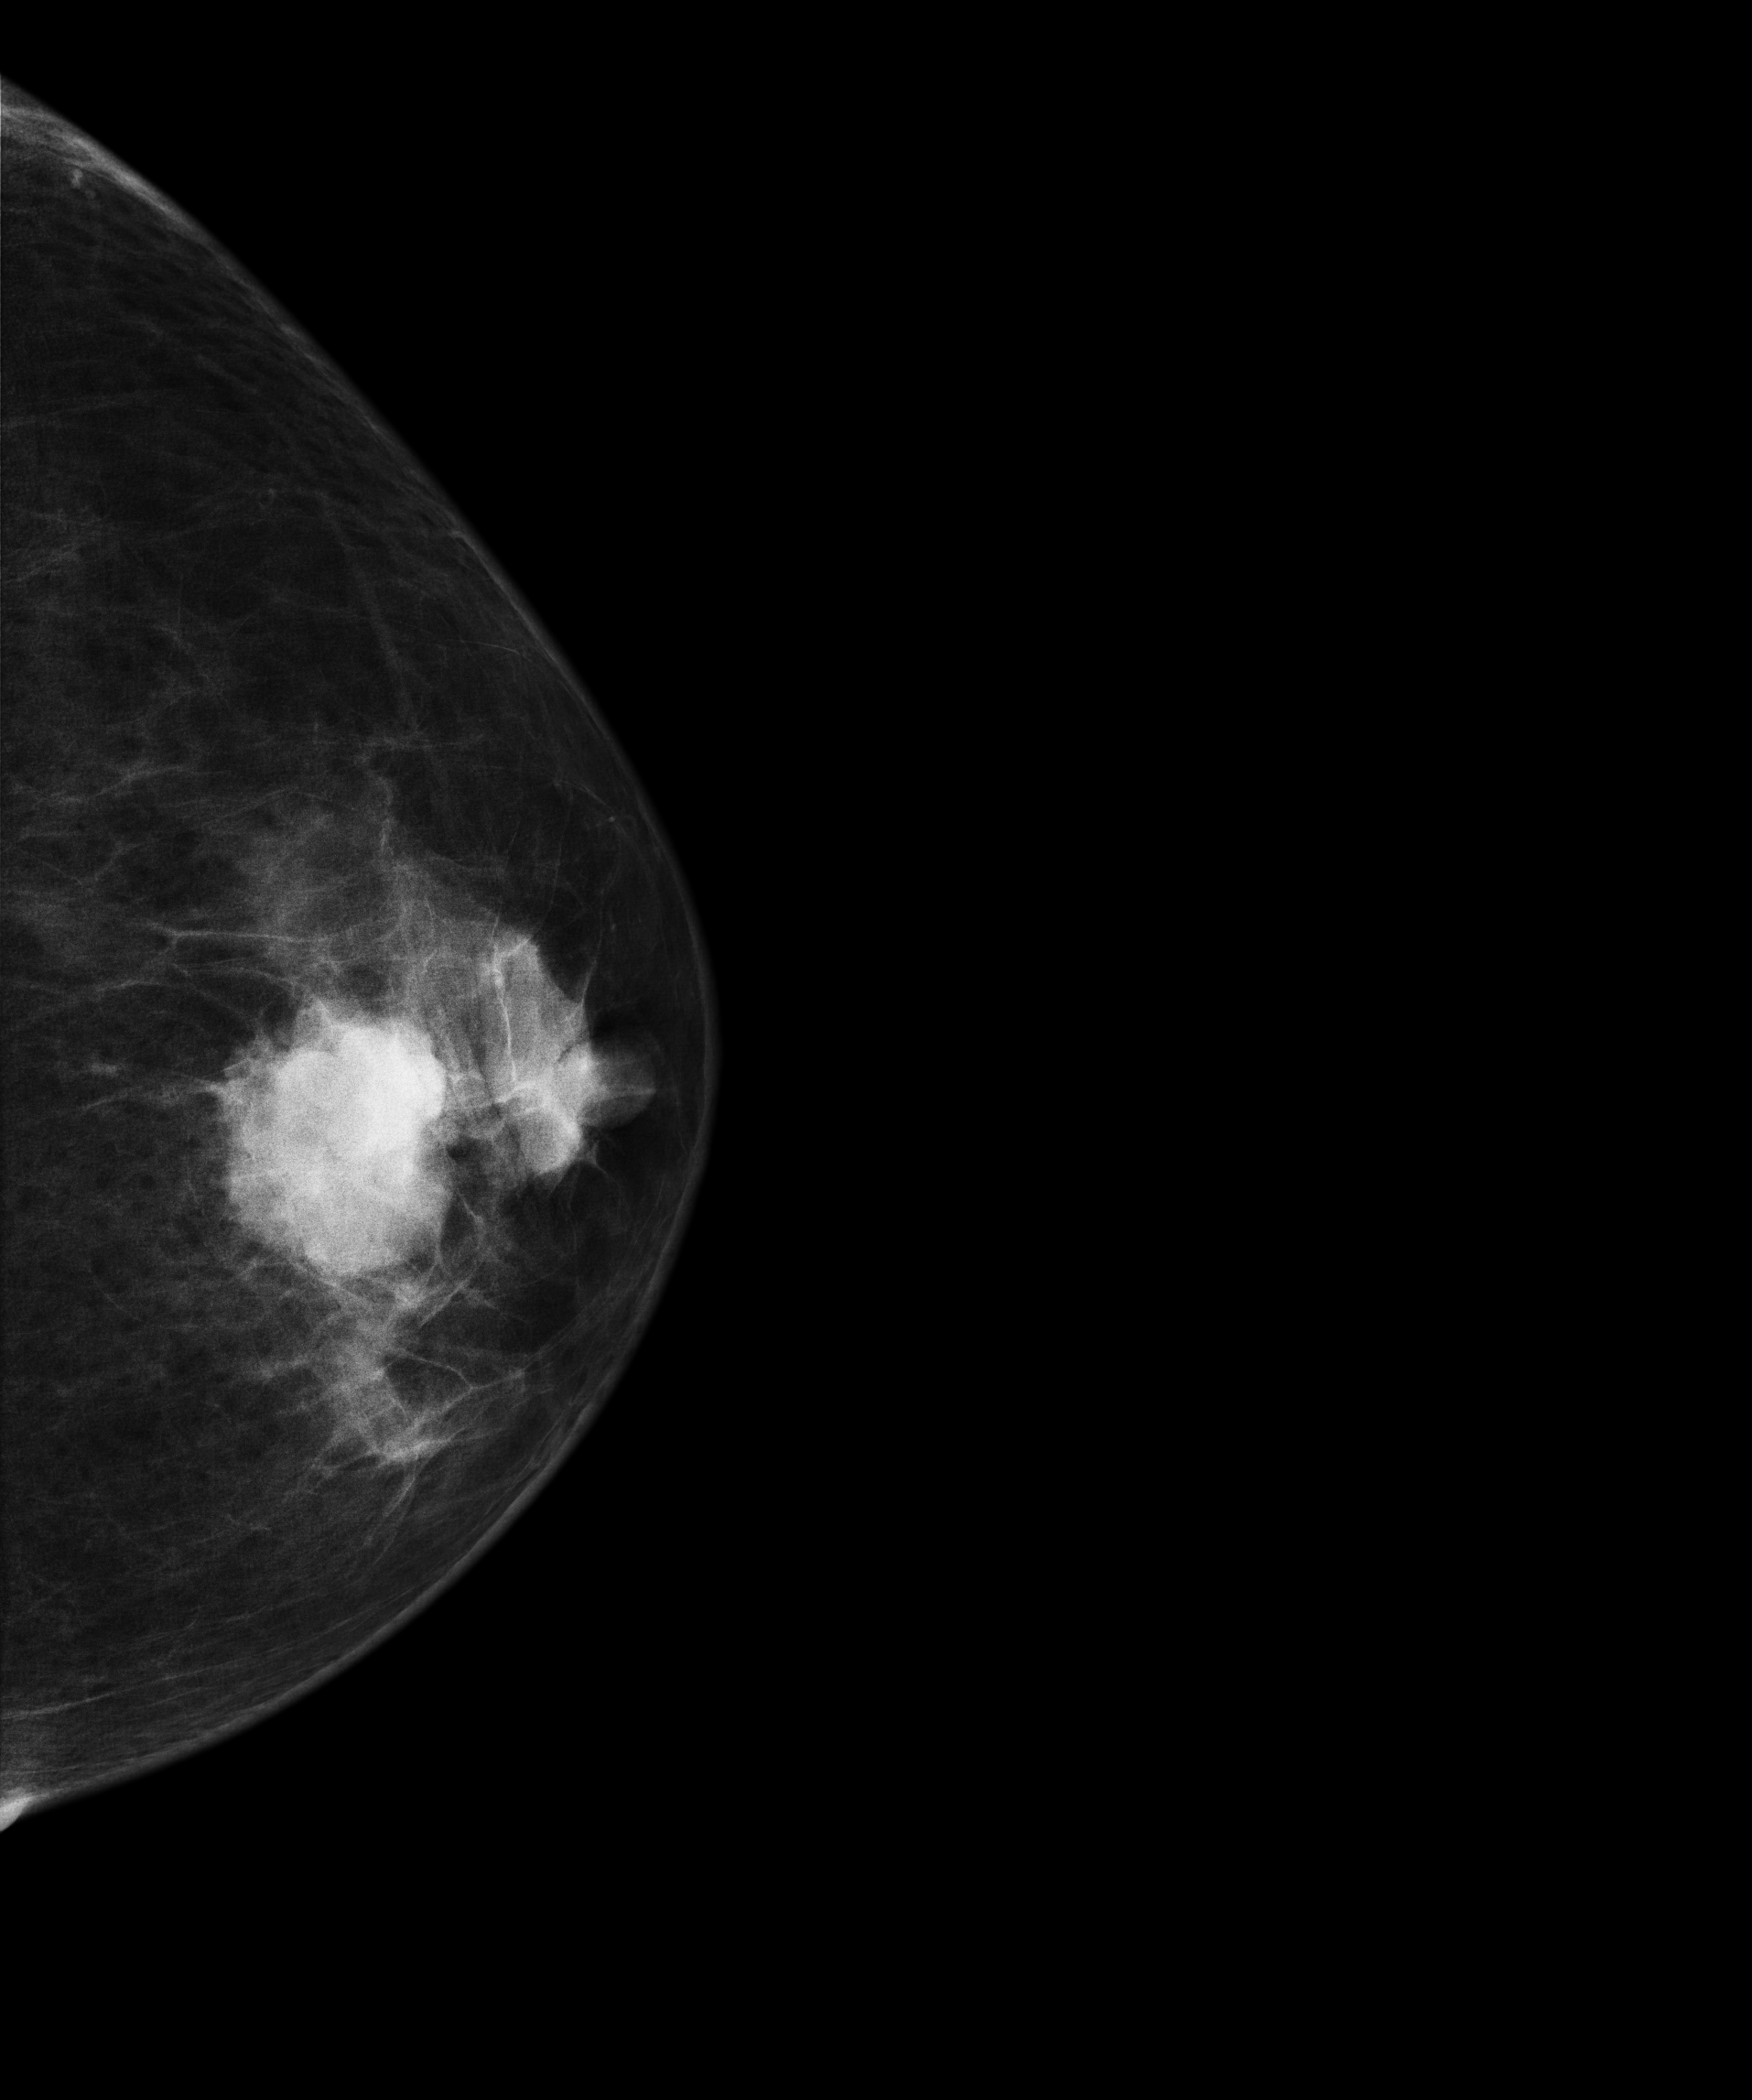
Mammogram, left breast, cranio-caudal view. 50-year-old patient.
This breast has a mass, biopsy-proven malignant.